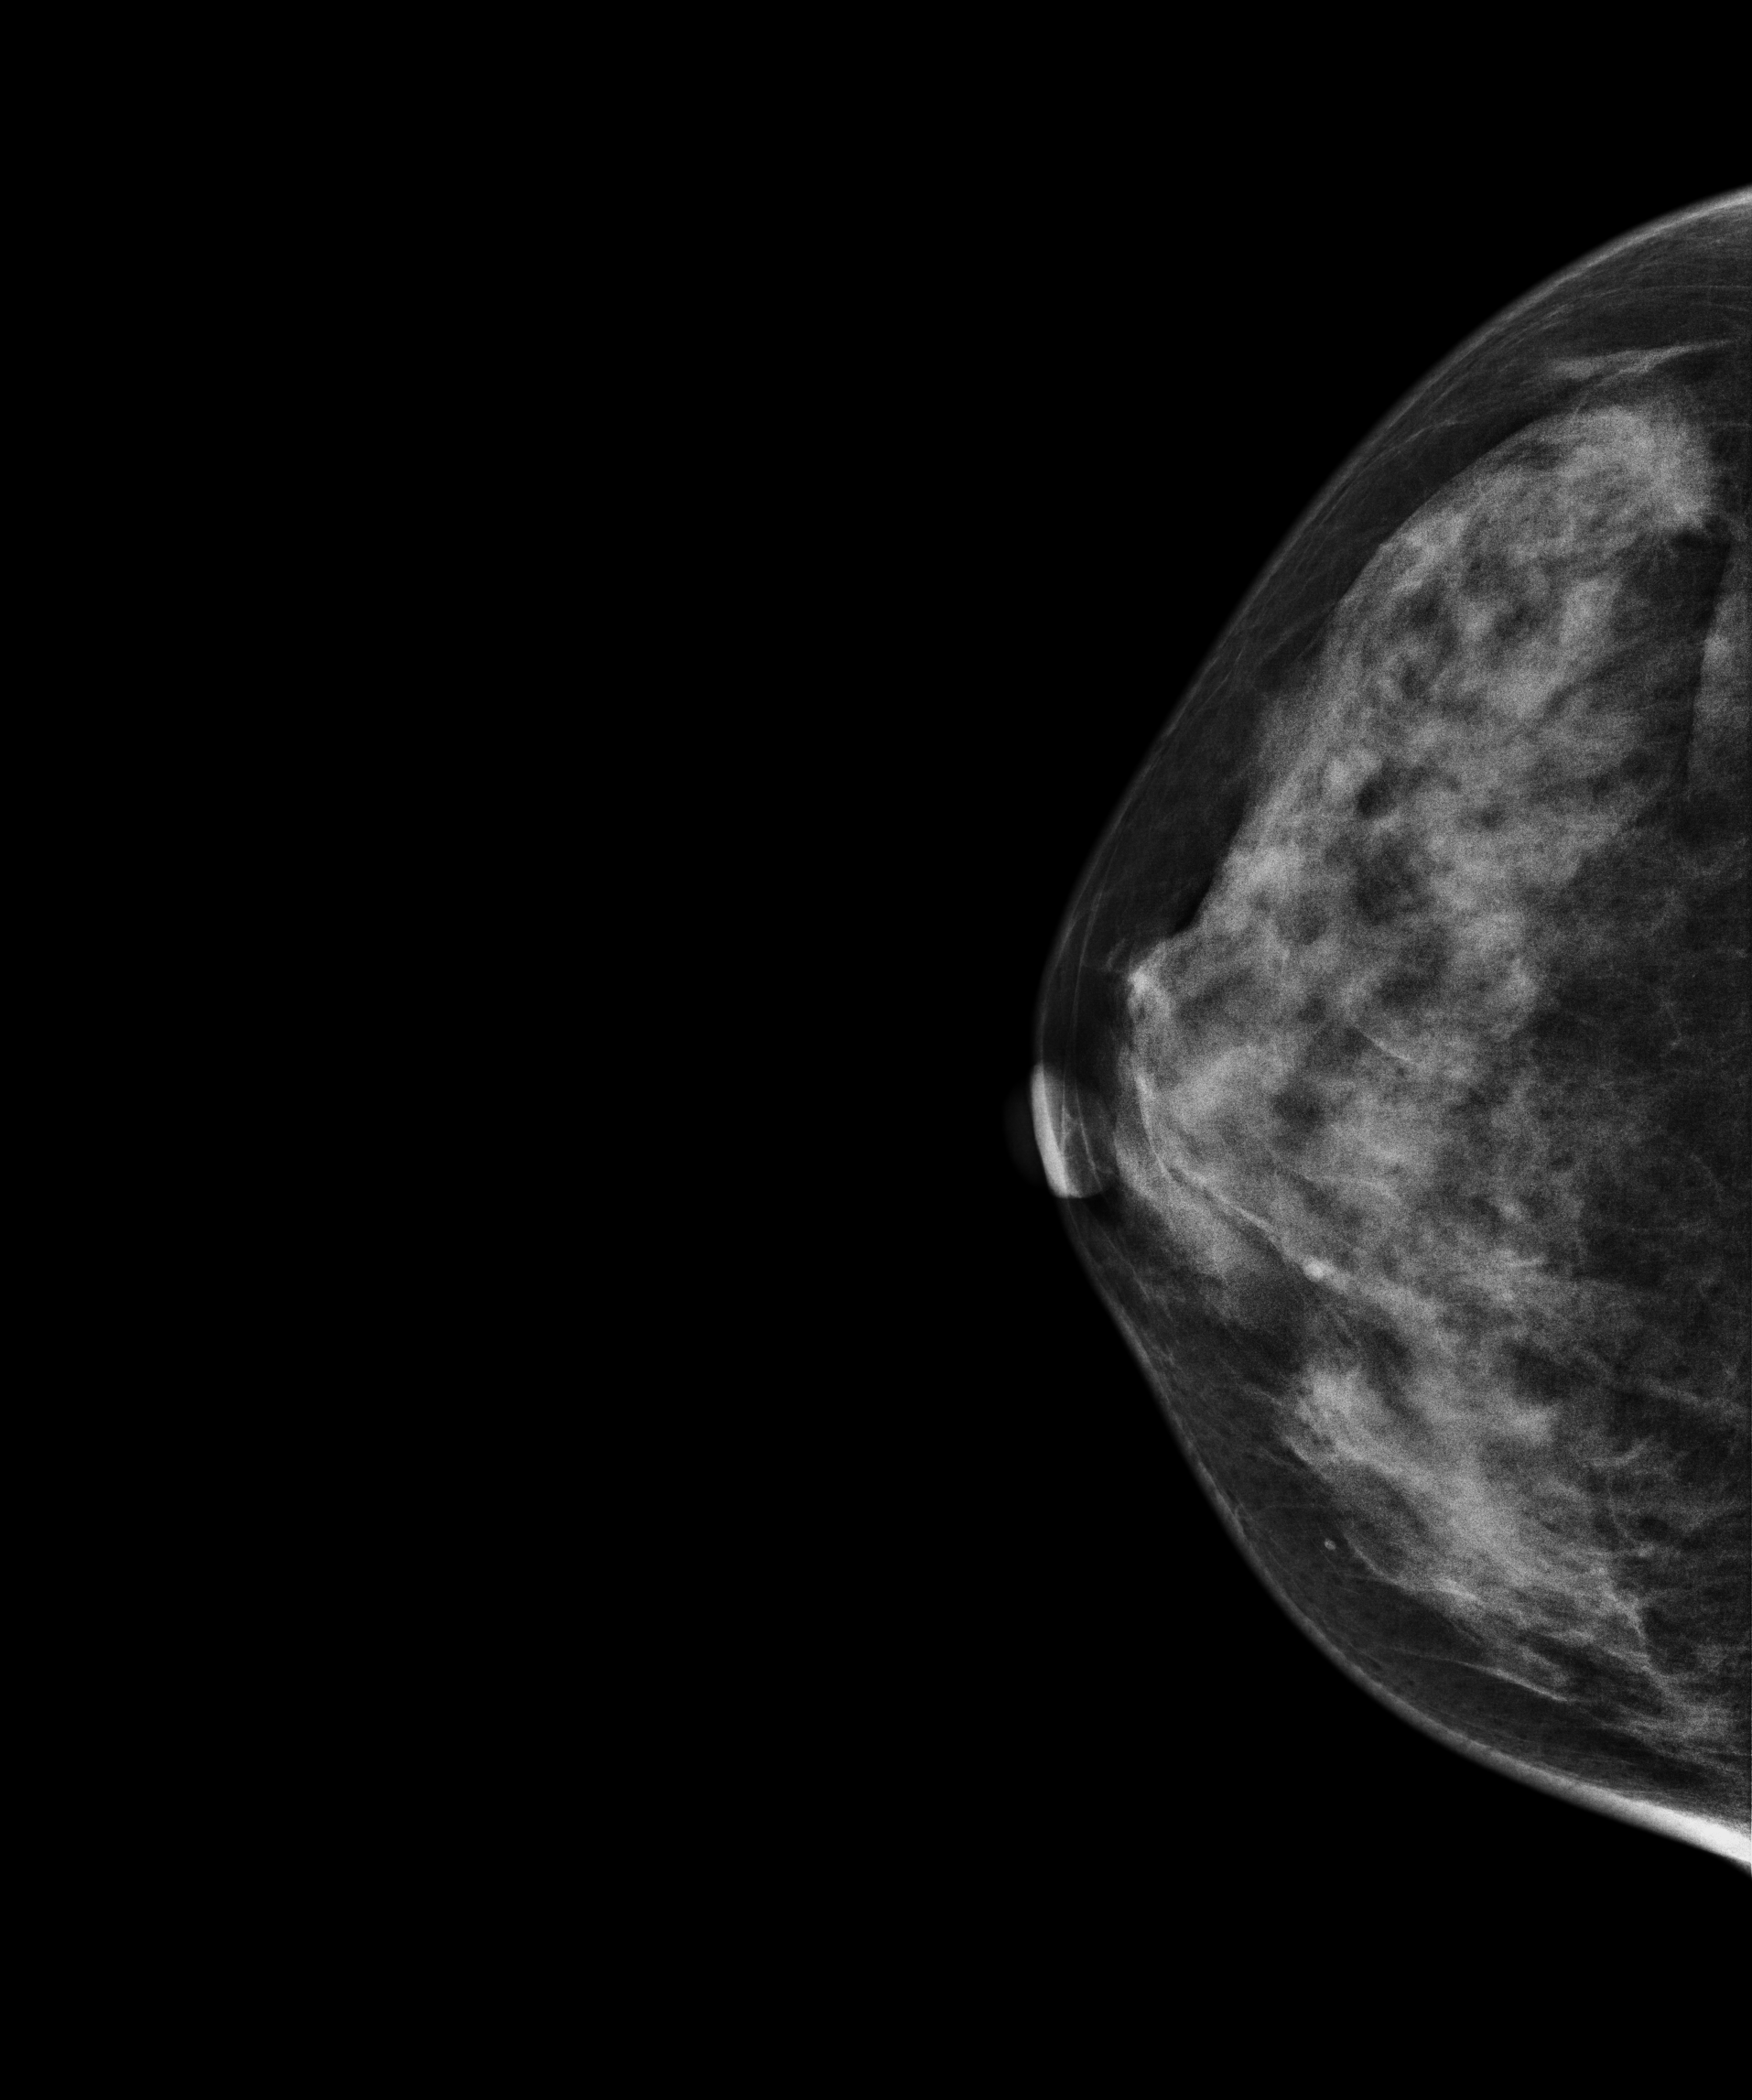
Mammogram — right cranio-caudal. 51-year-old patient.
This breast has a mass, biopsy-confirmed malignant.